Digital mammography. Right breast, medio-lateral oblique projection. 43-year-old patient.
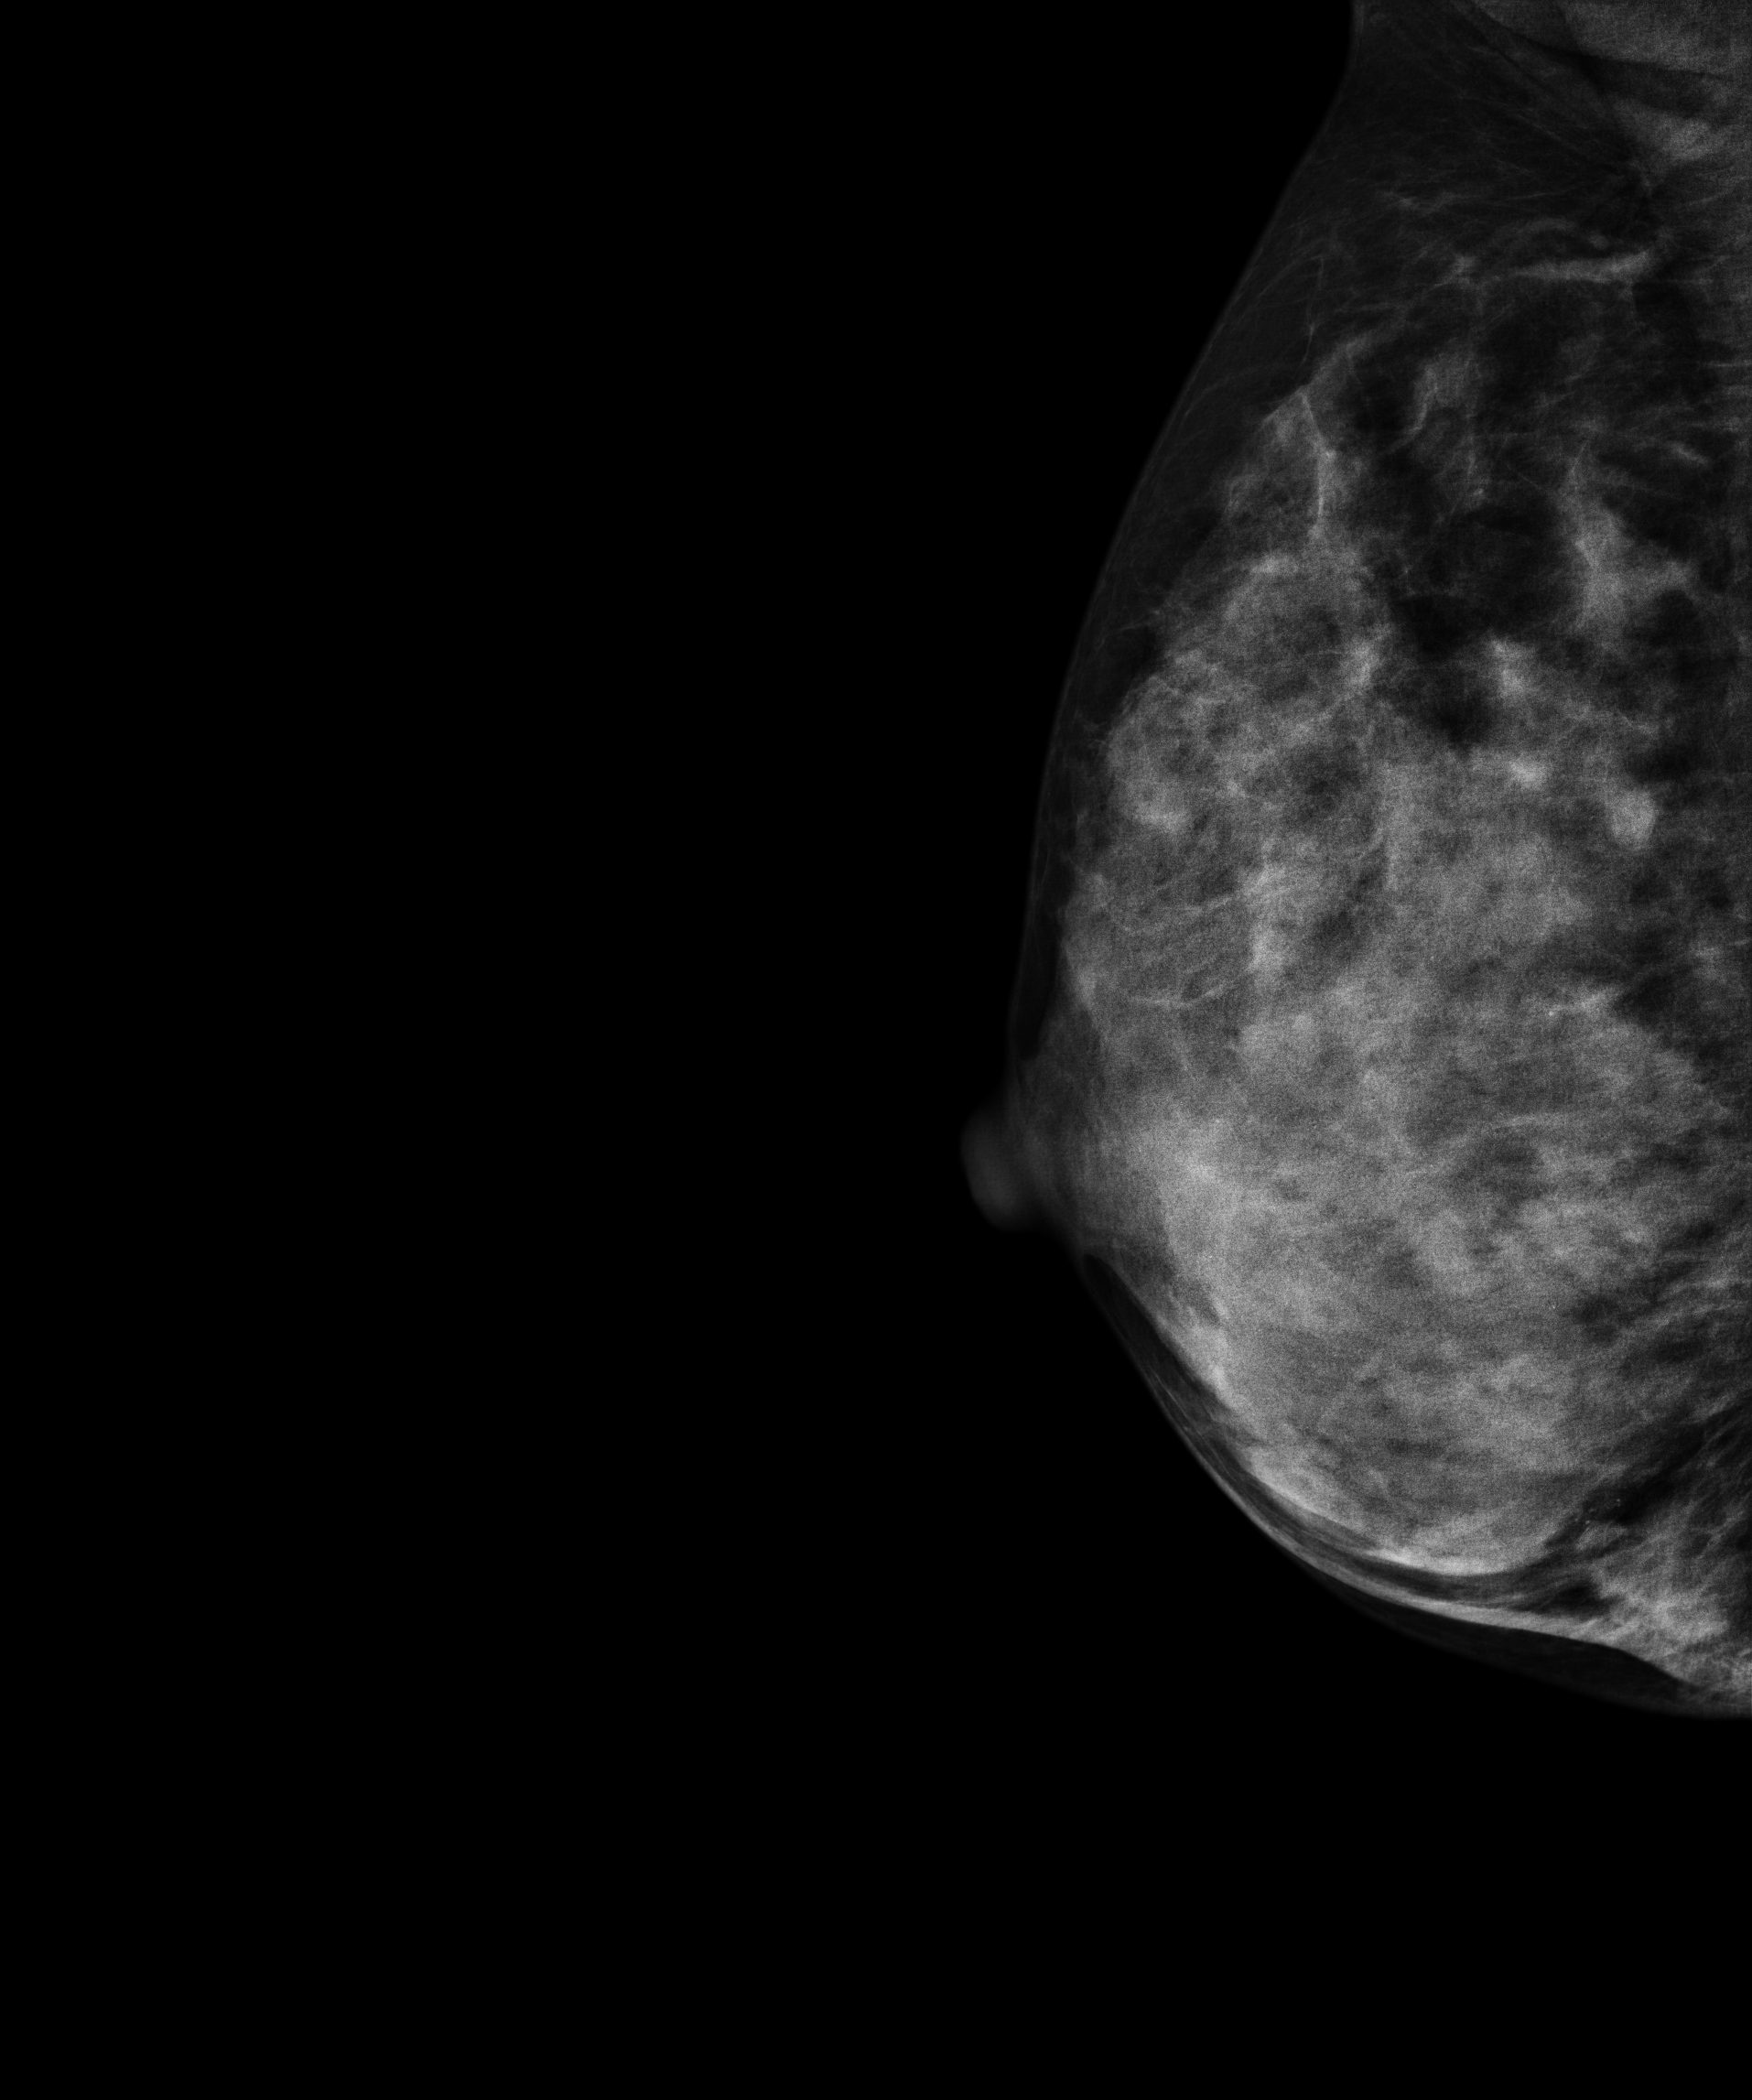
This breast has a mass, histologically confirmed malignant. Molecular subtype: luminal B.